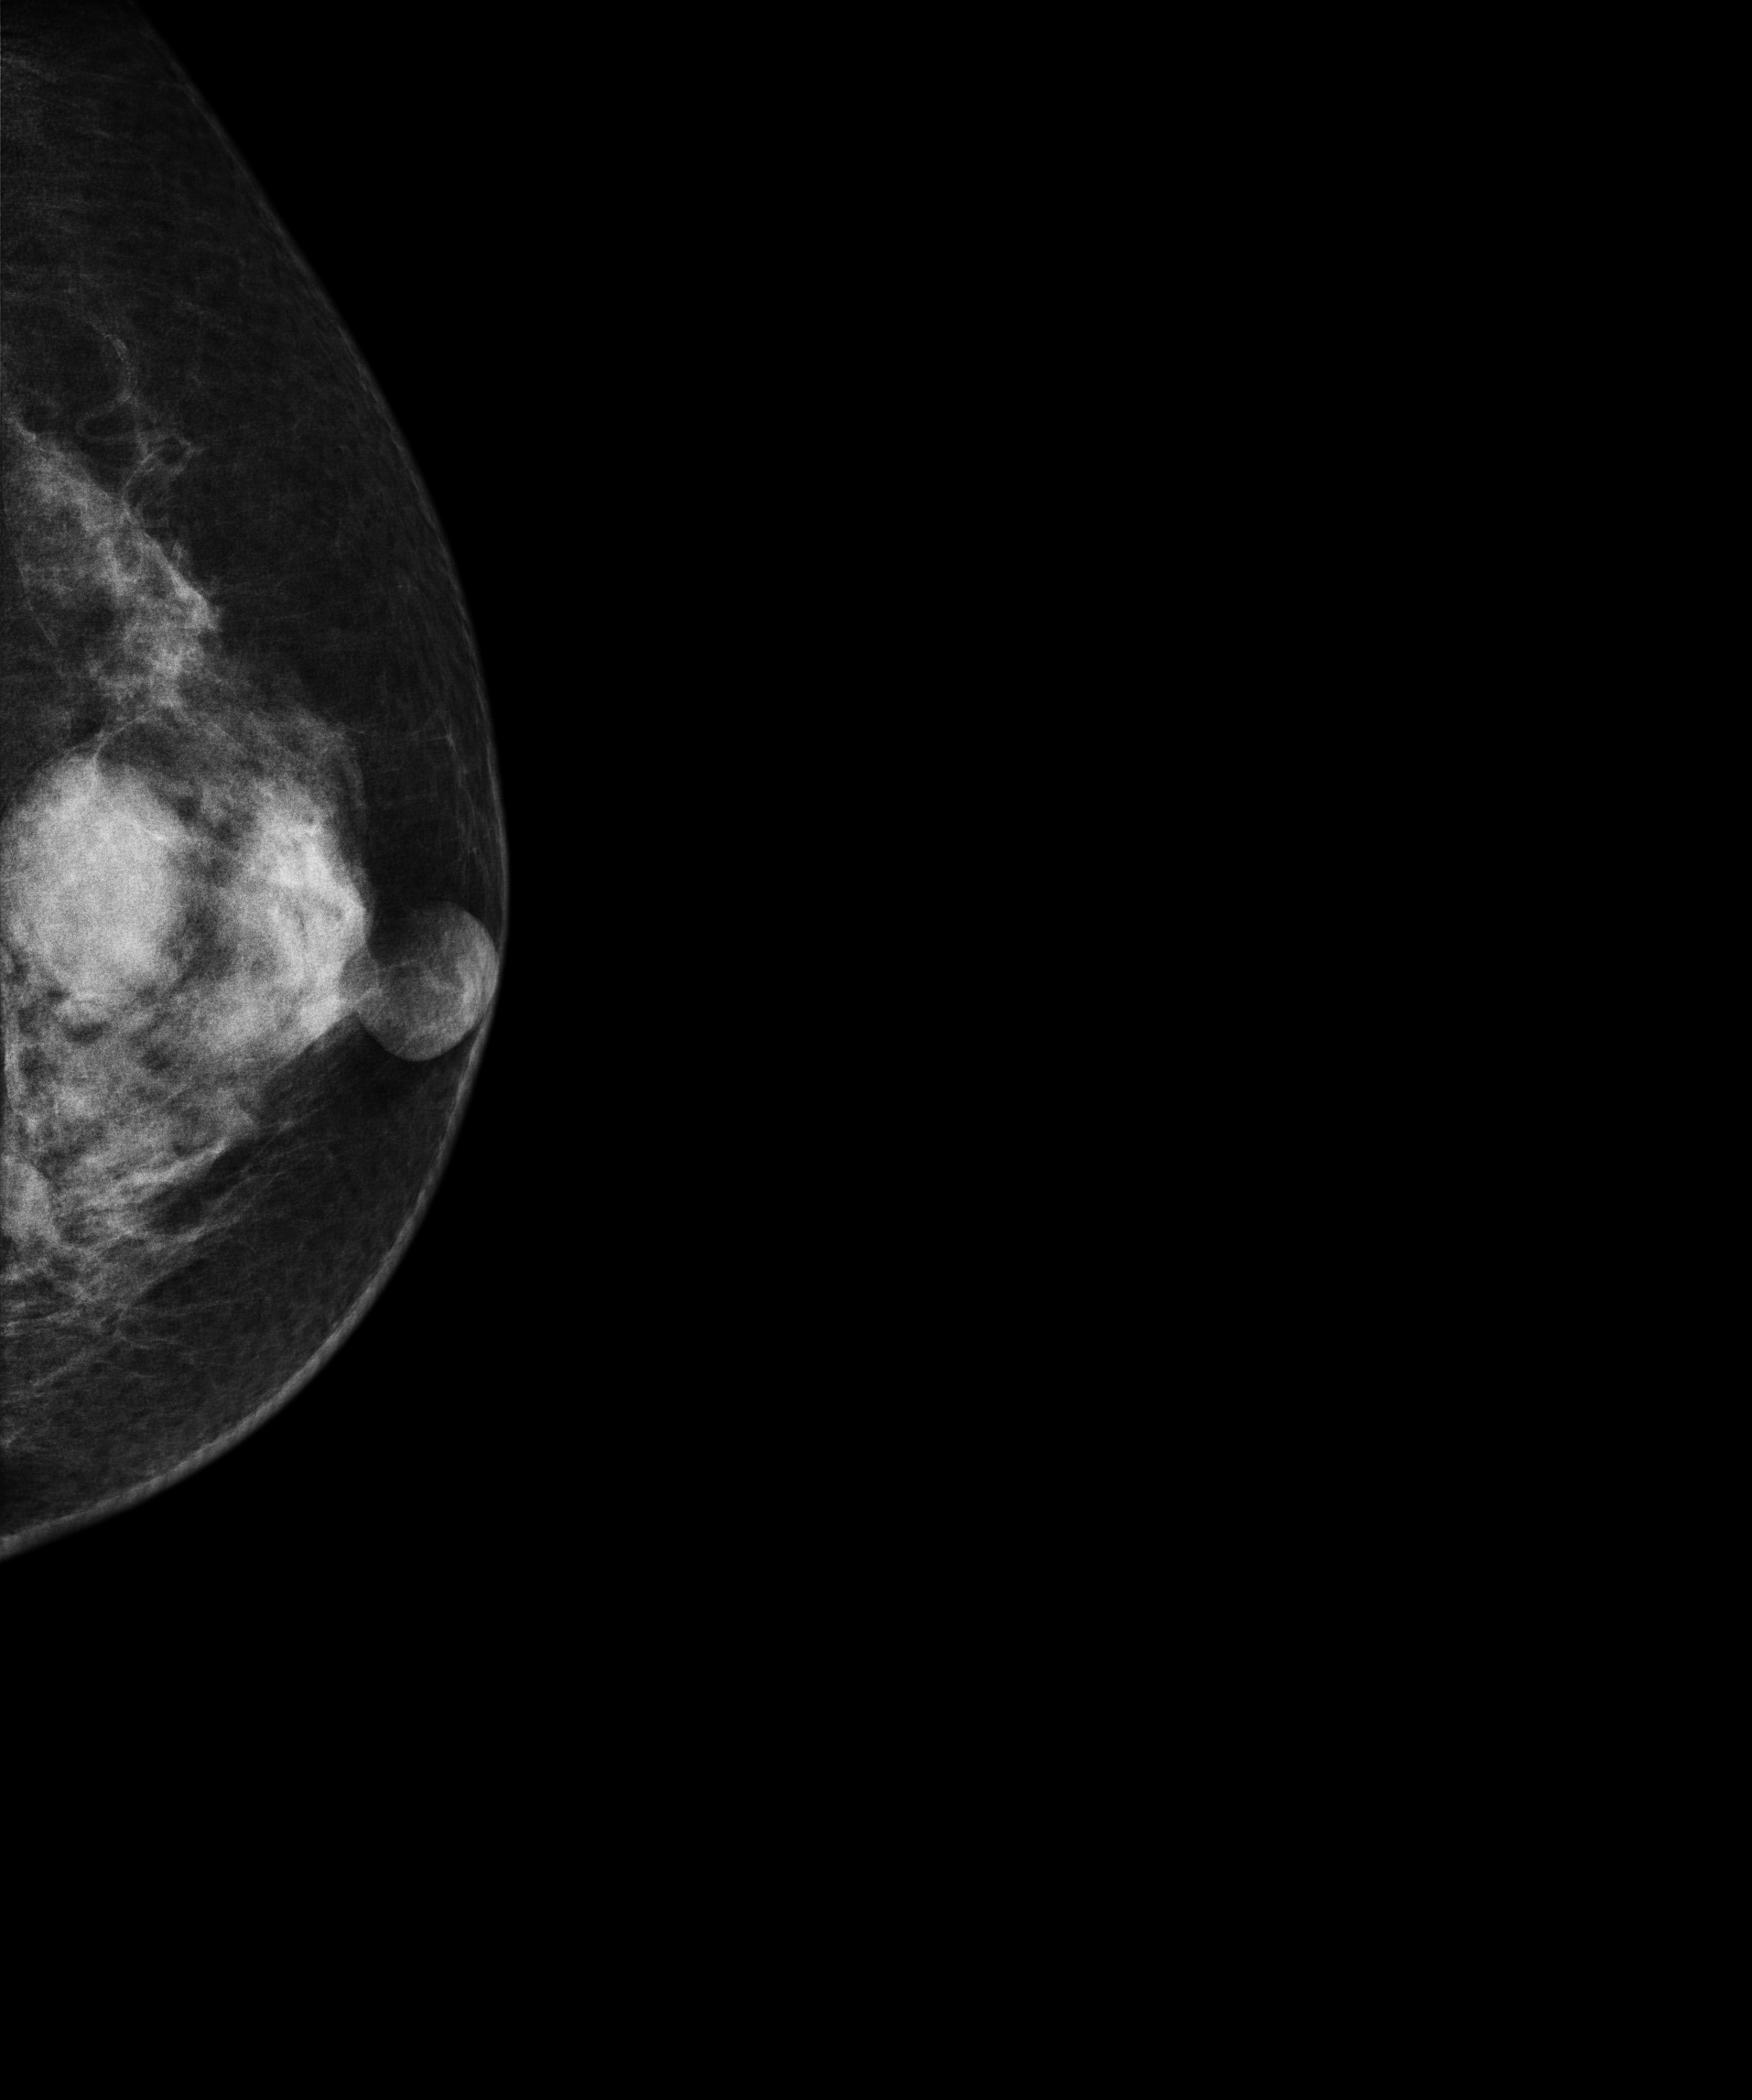
Mammogram, left breast, CC view. Patient age 83.
This breast has a mass, biopsy-confirmed benign.